Digital mammography. Right breast, CC projection. 41-year-old patient.
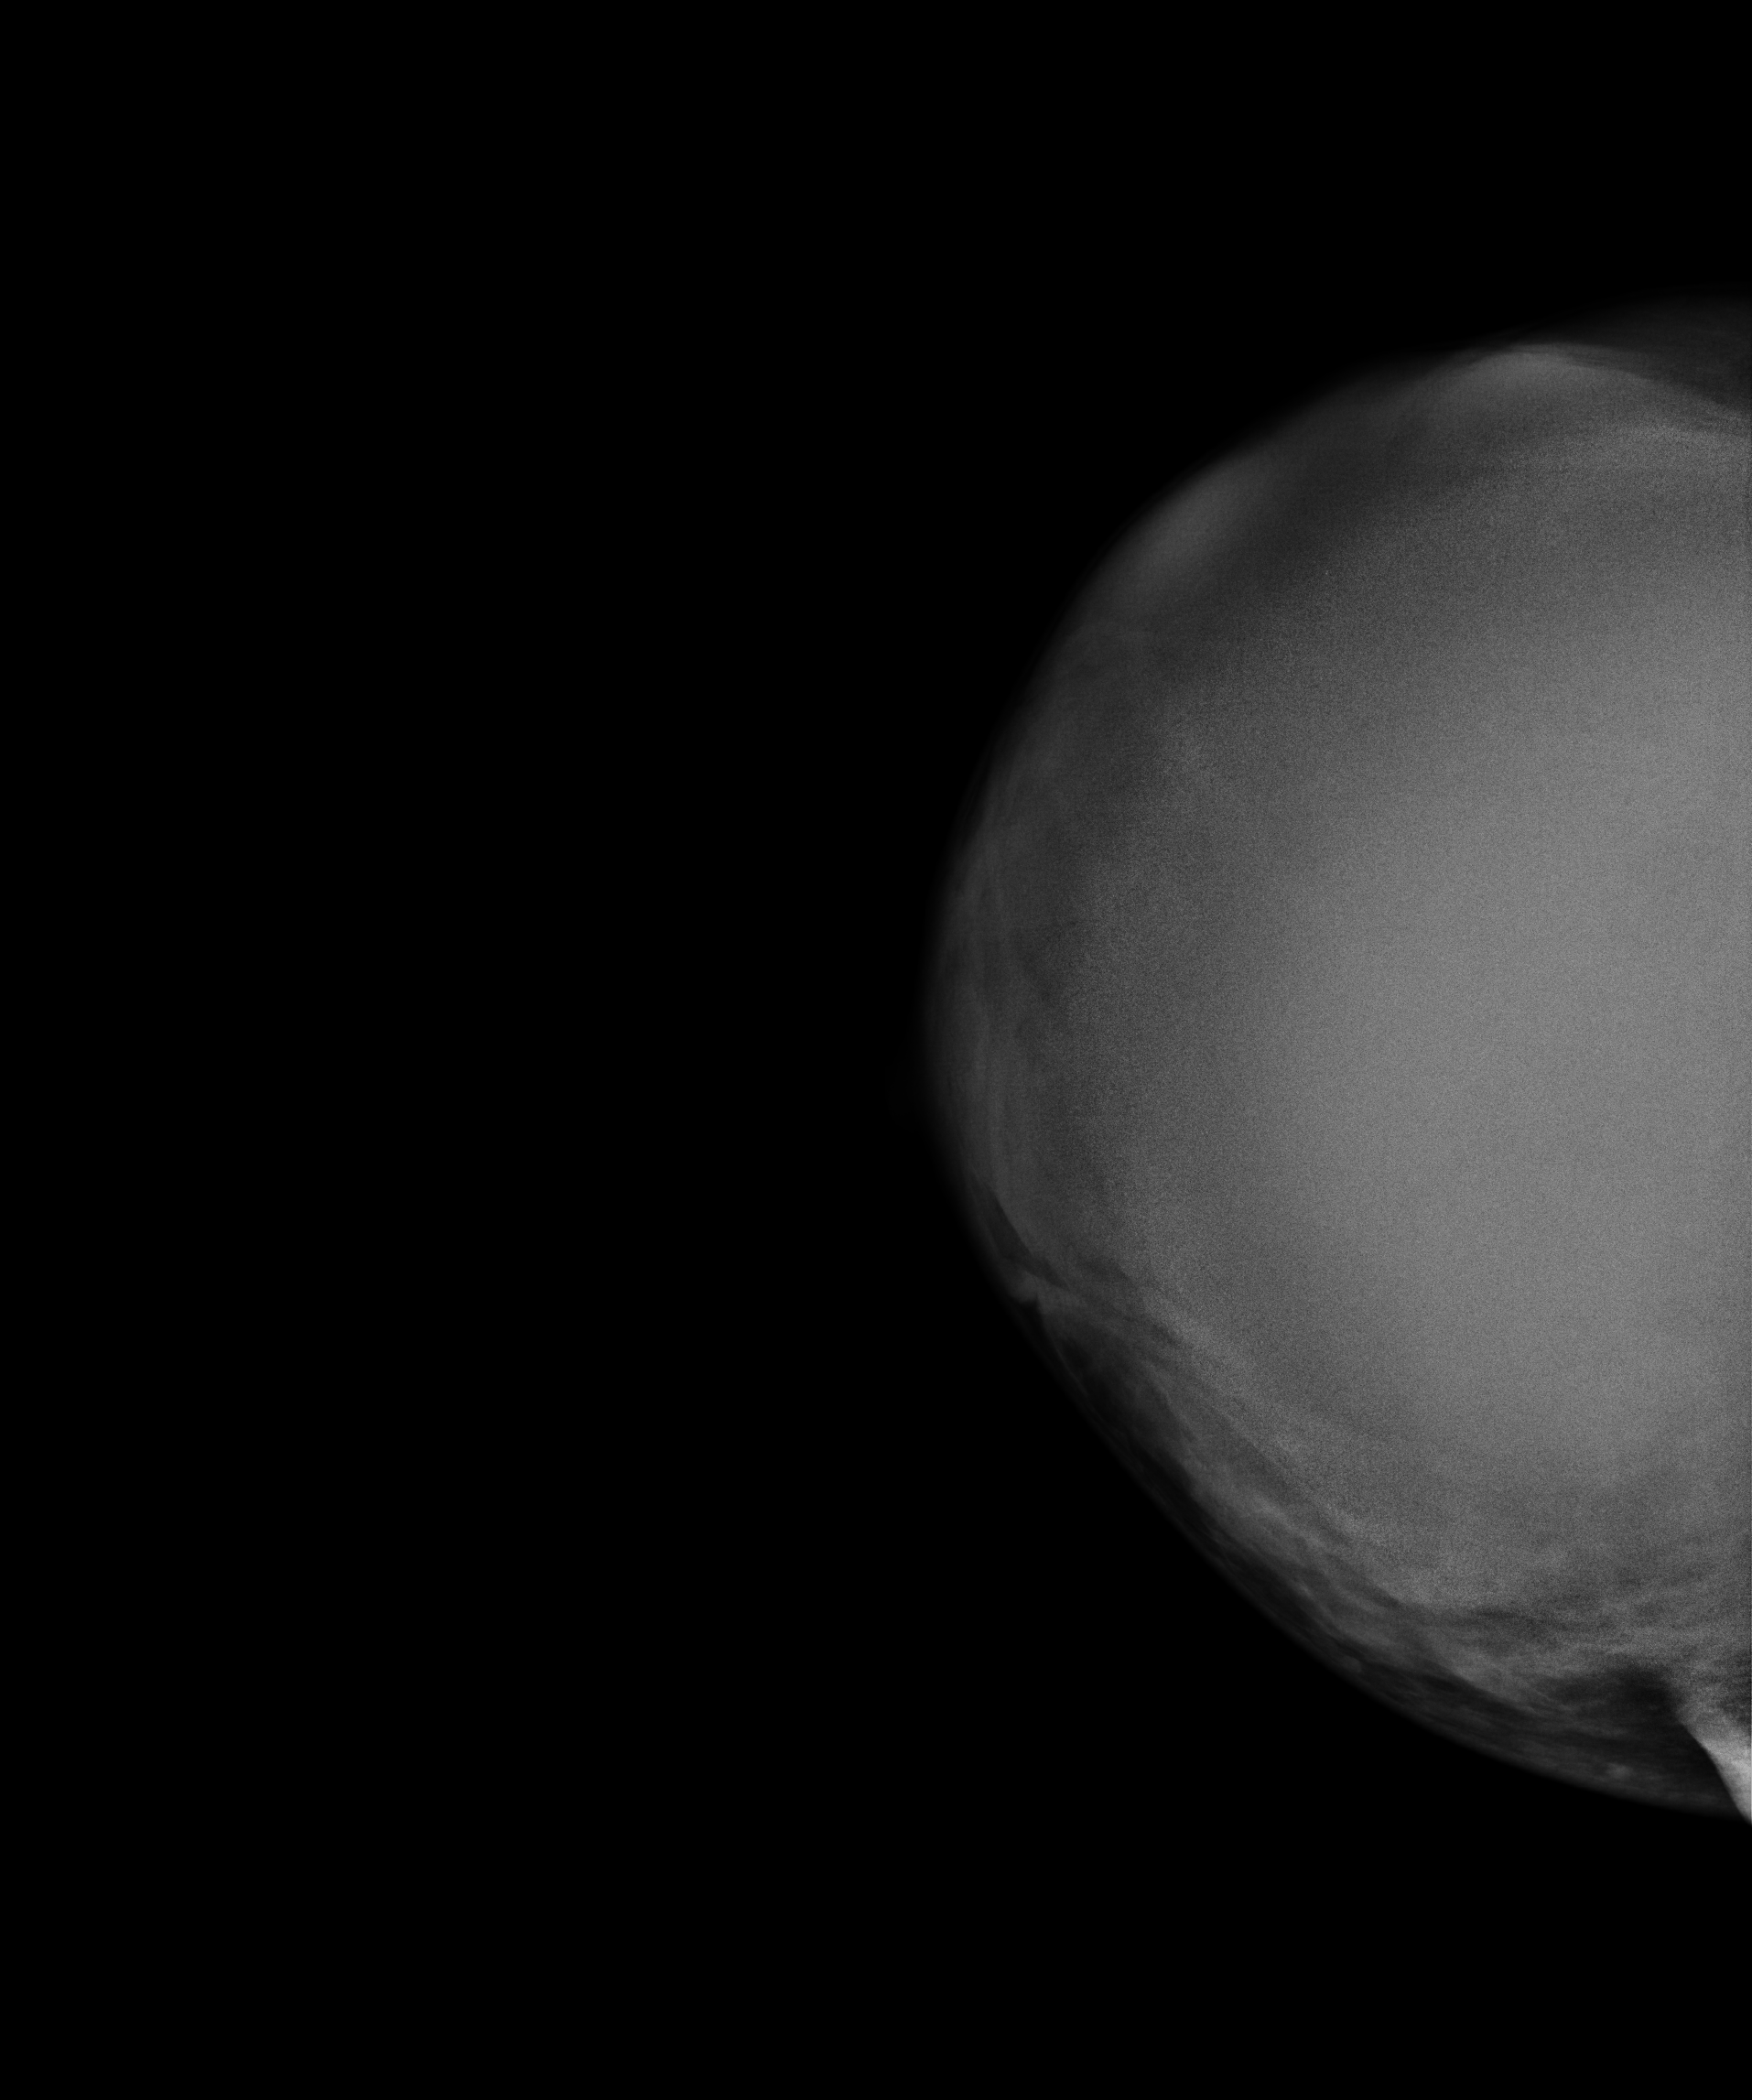
This breast has a mass, pathology-confirmed malignant.